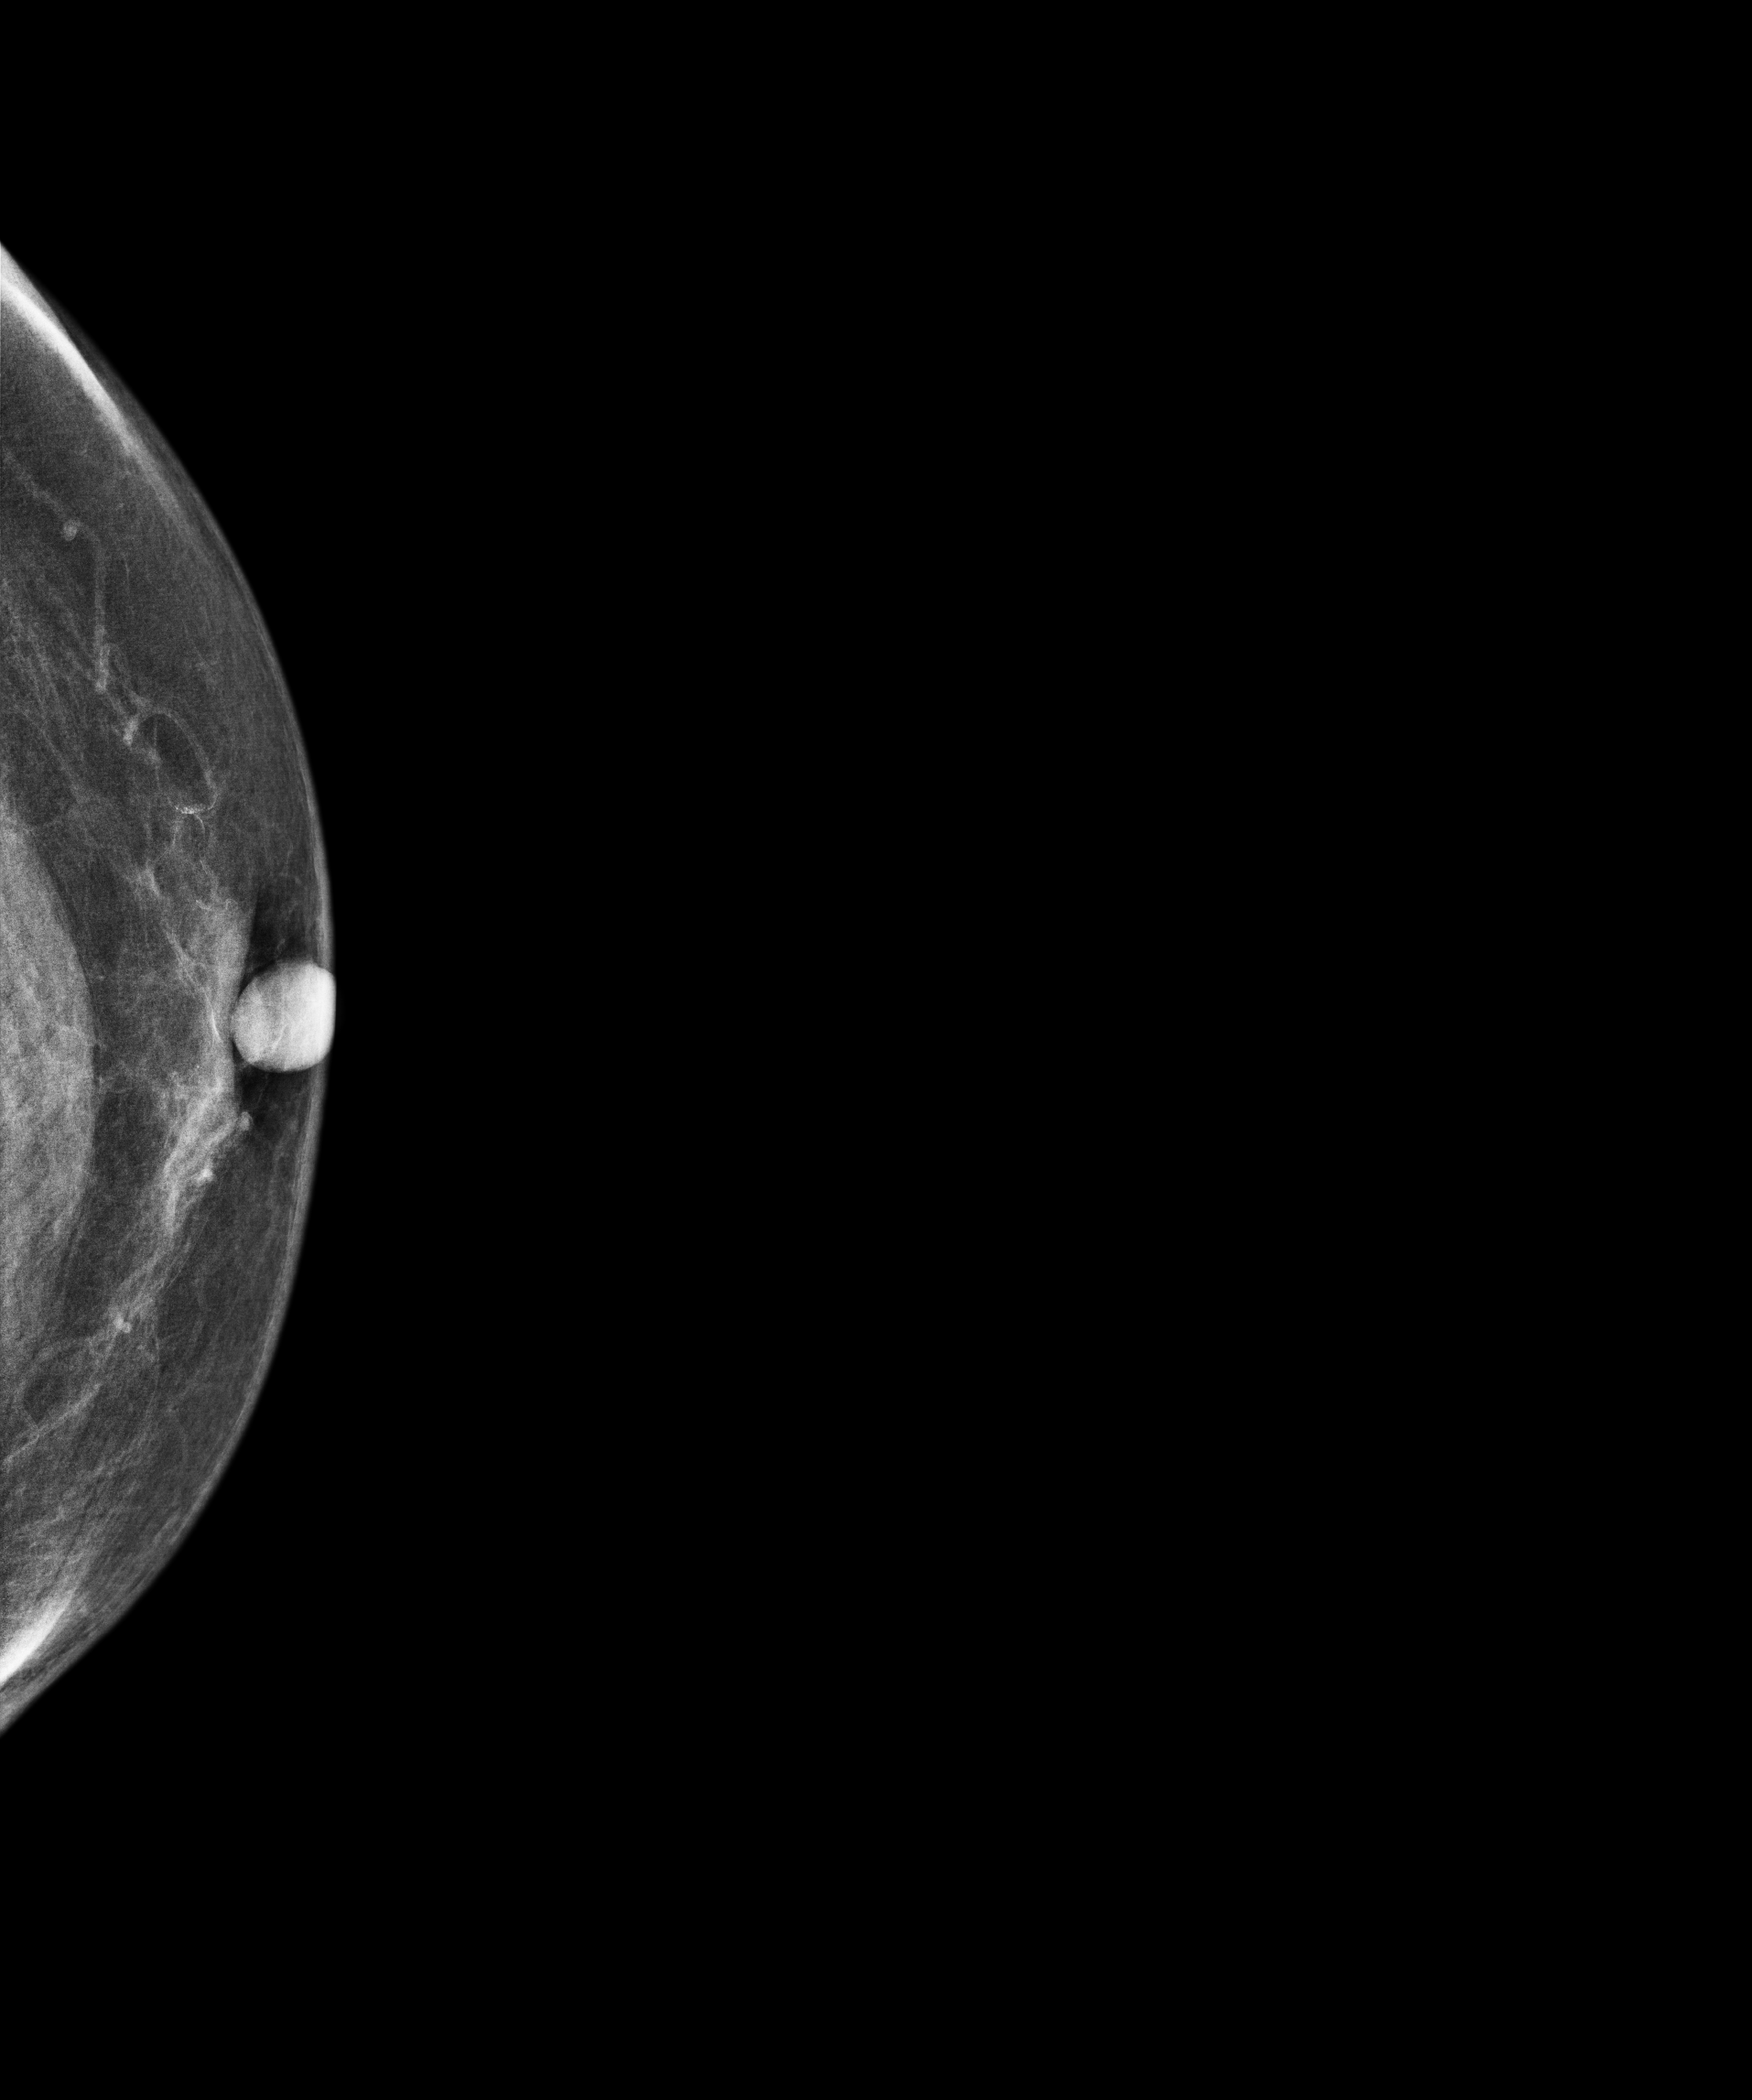
Mammogram, left breast, CC view. 55-year-old patient.
Contralateral breast — no documented abnormality on this side.